Right-breast mammogram, MLO. Patient age 47.
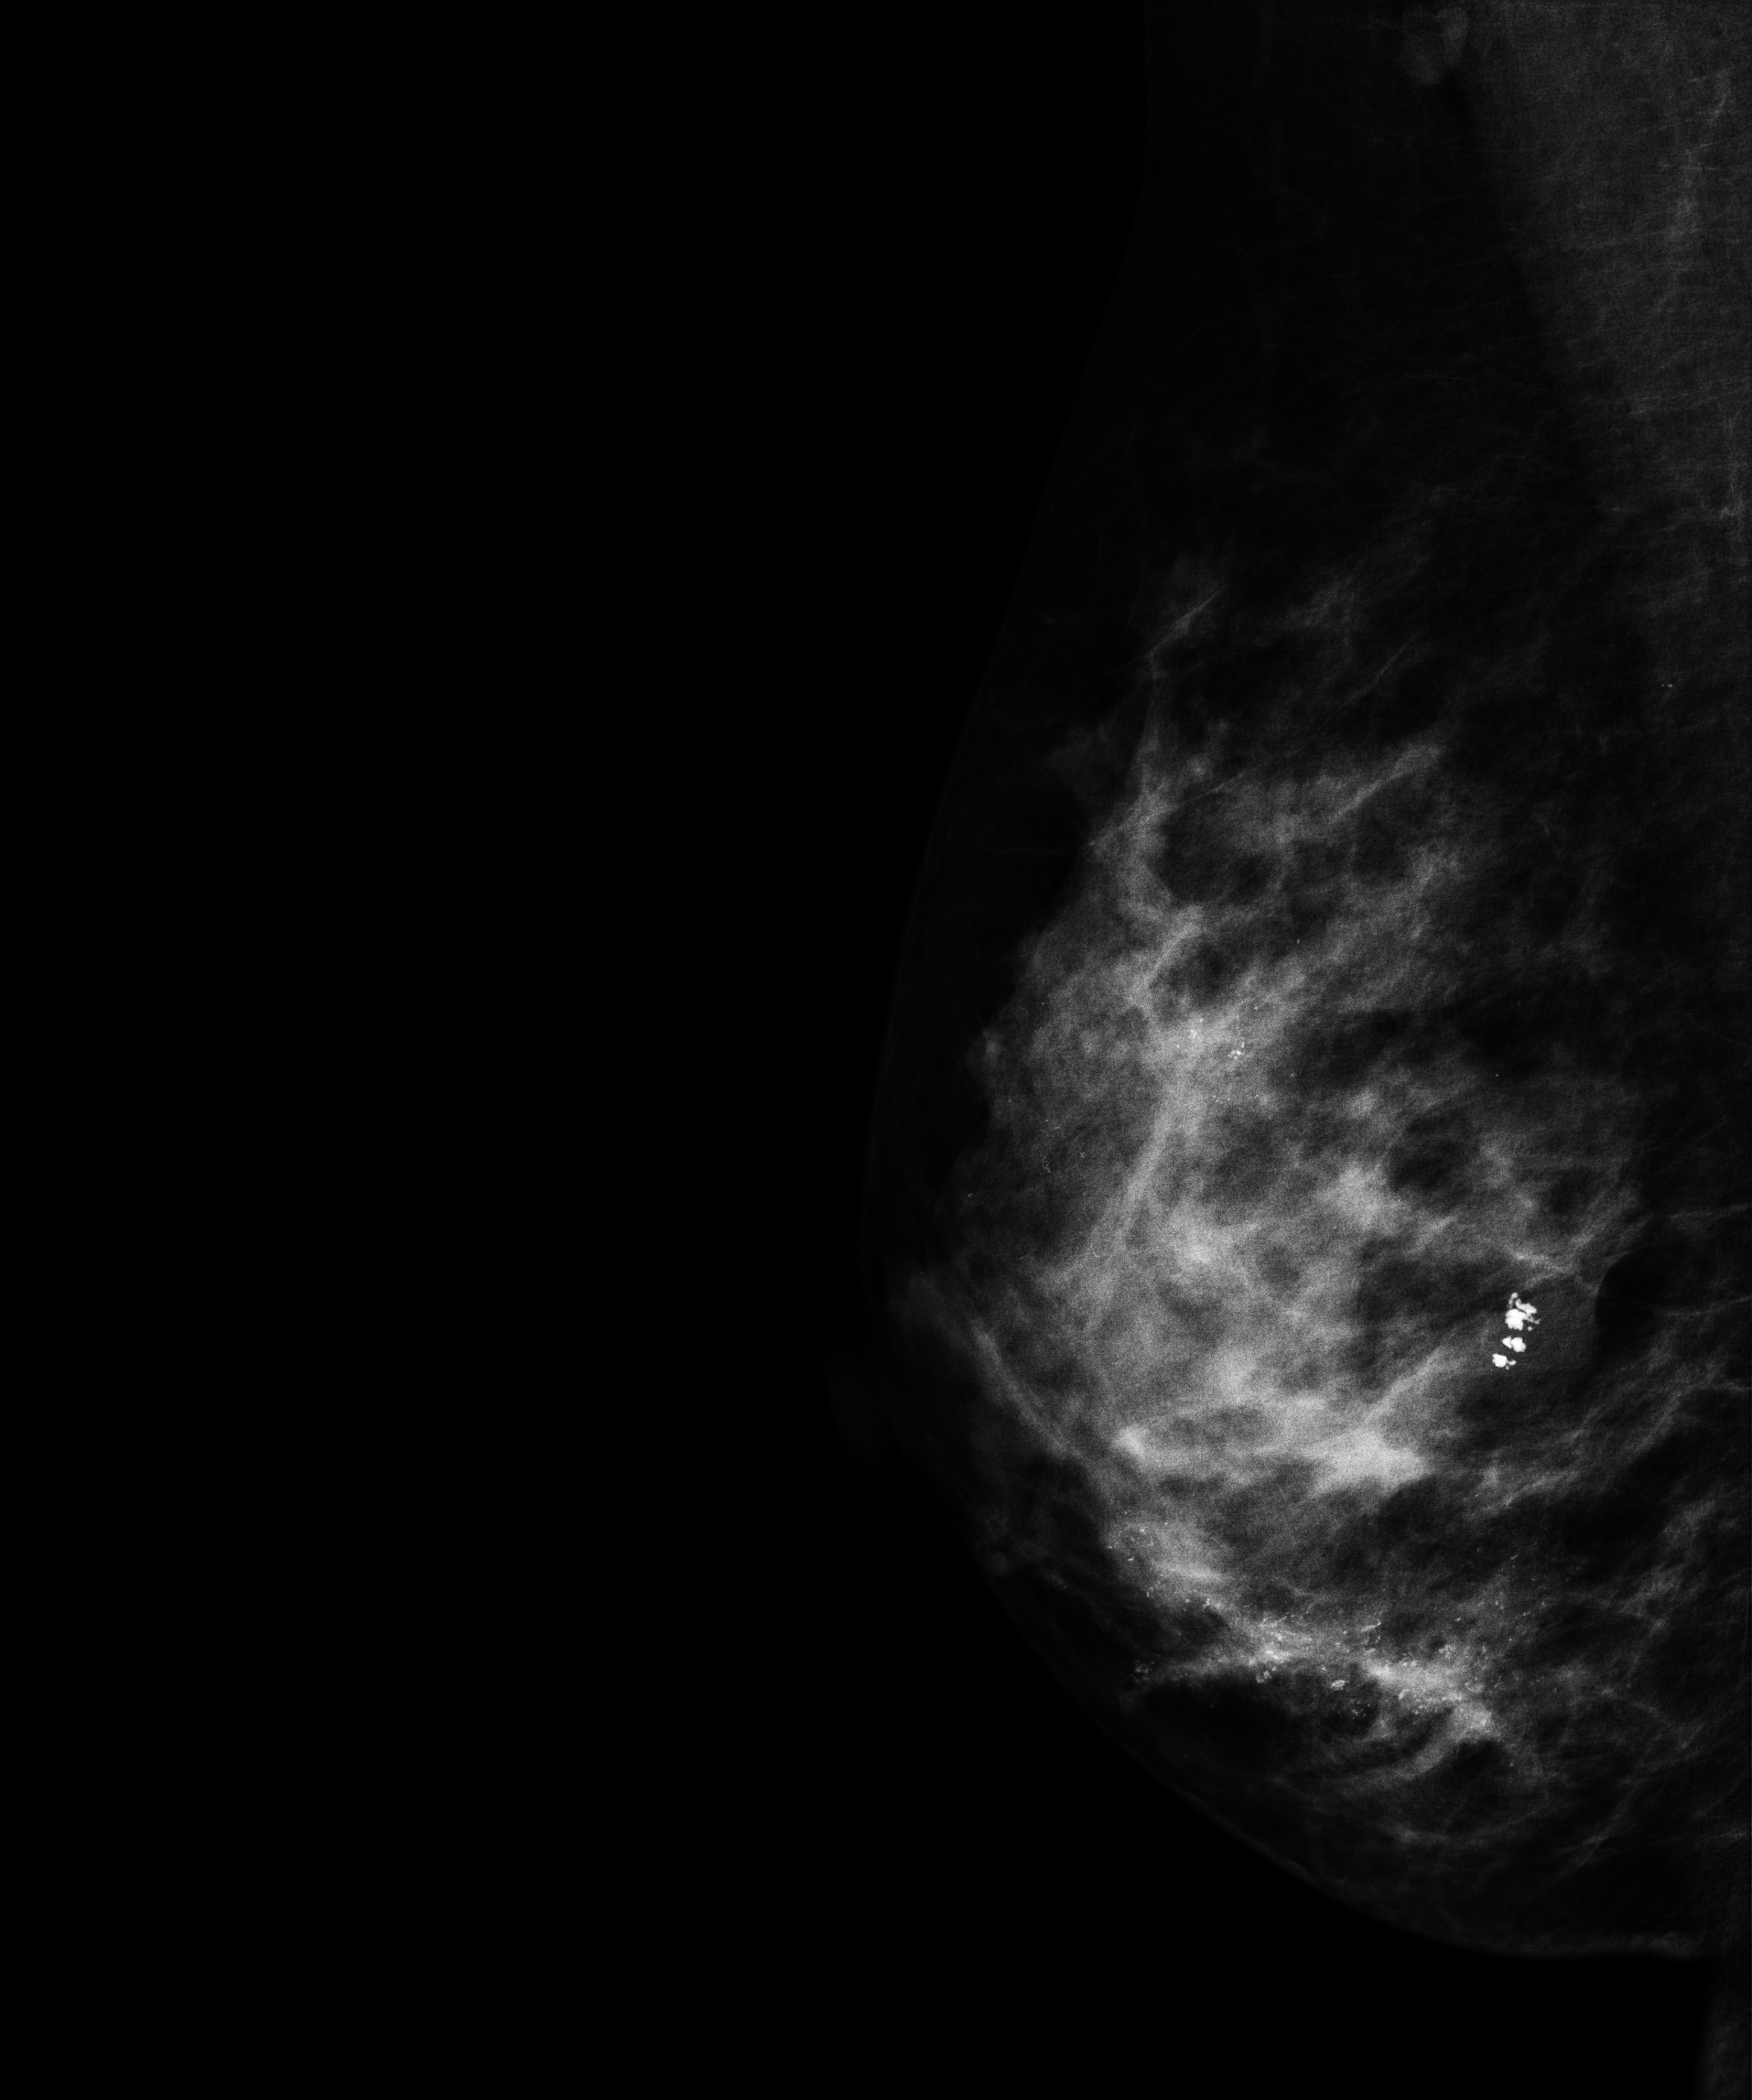
This breast has calcifications, biopsy-confirmed malignant.